Mammogram — left medio-lateral oblique. 51-year-old patient.
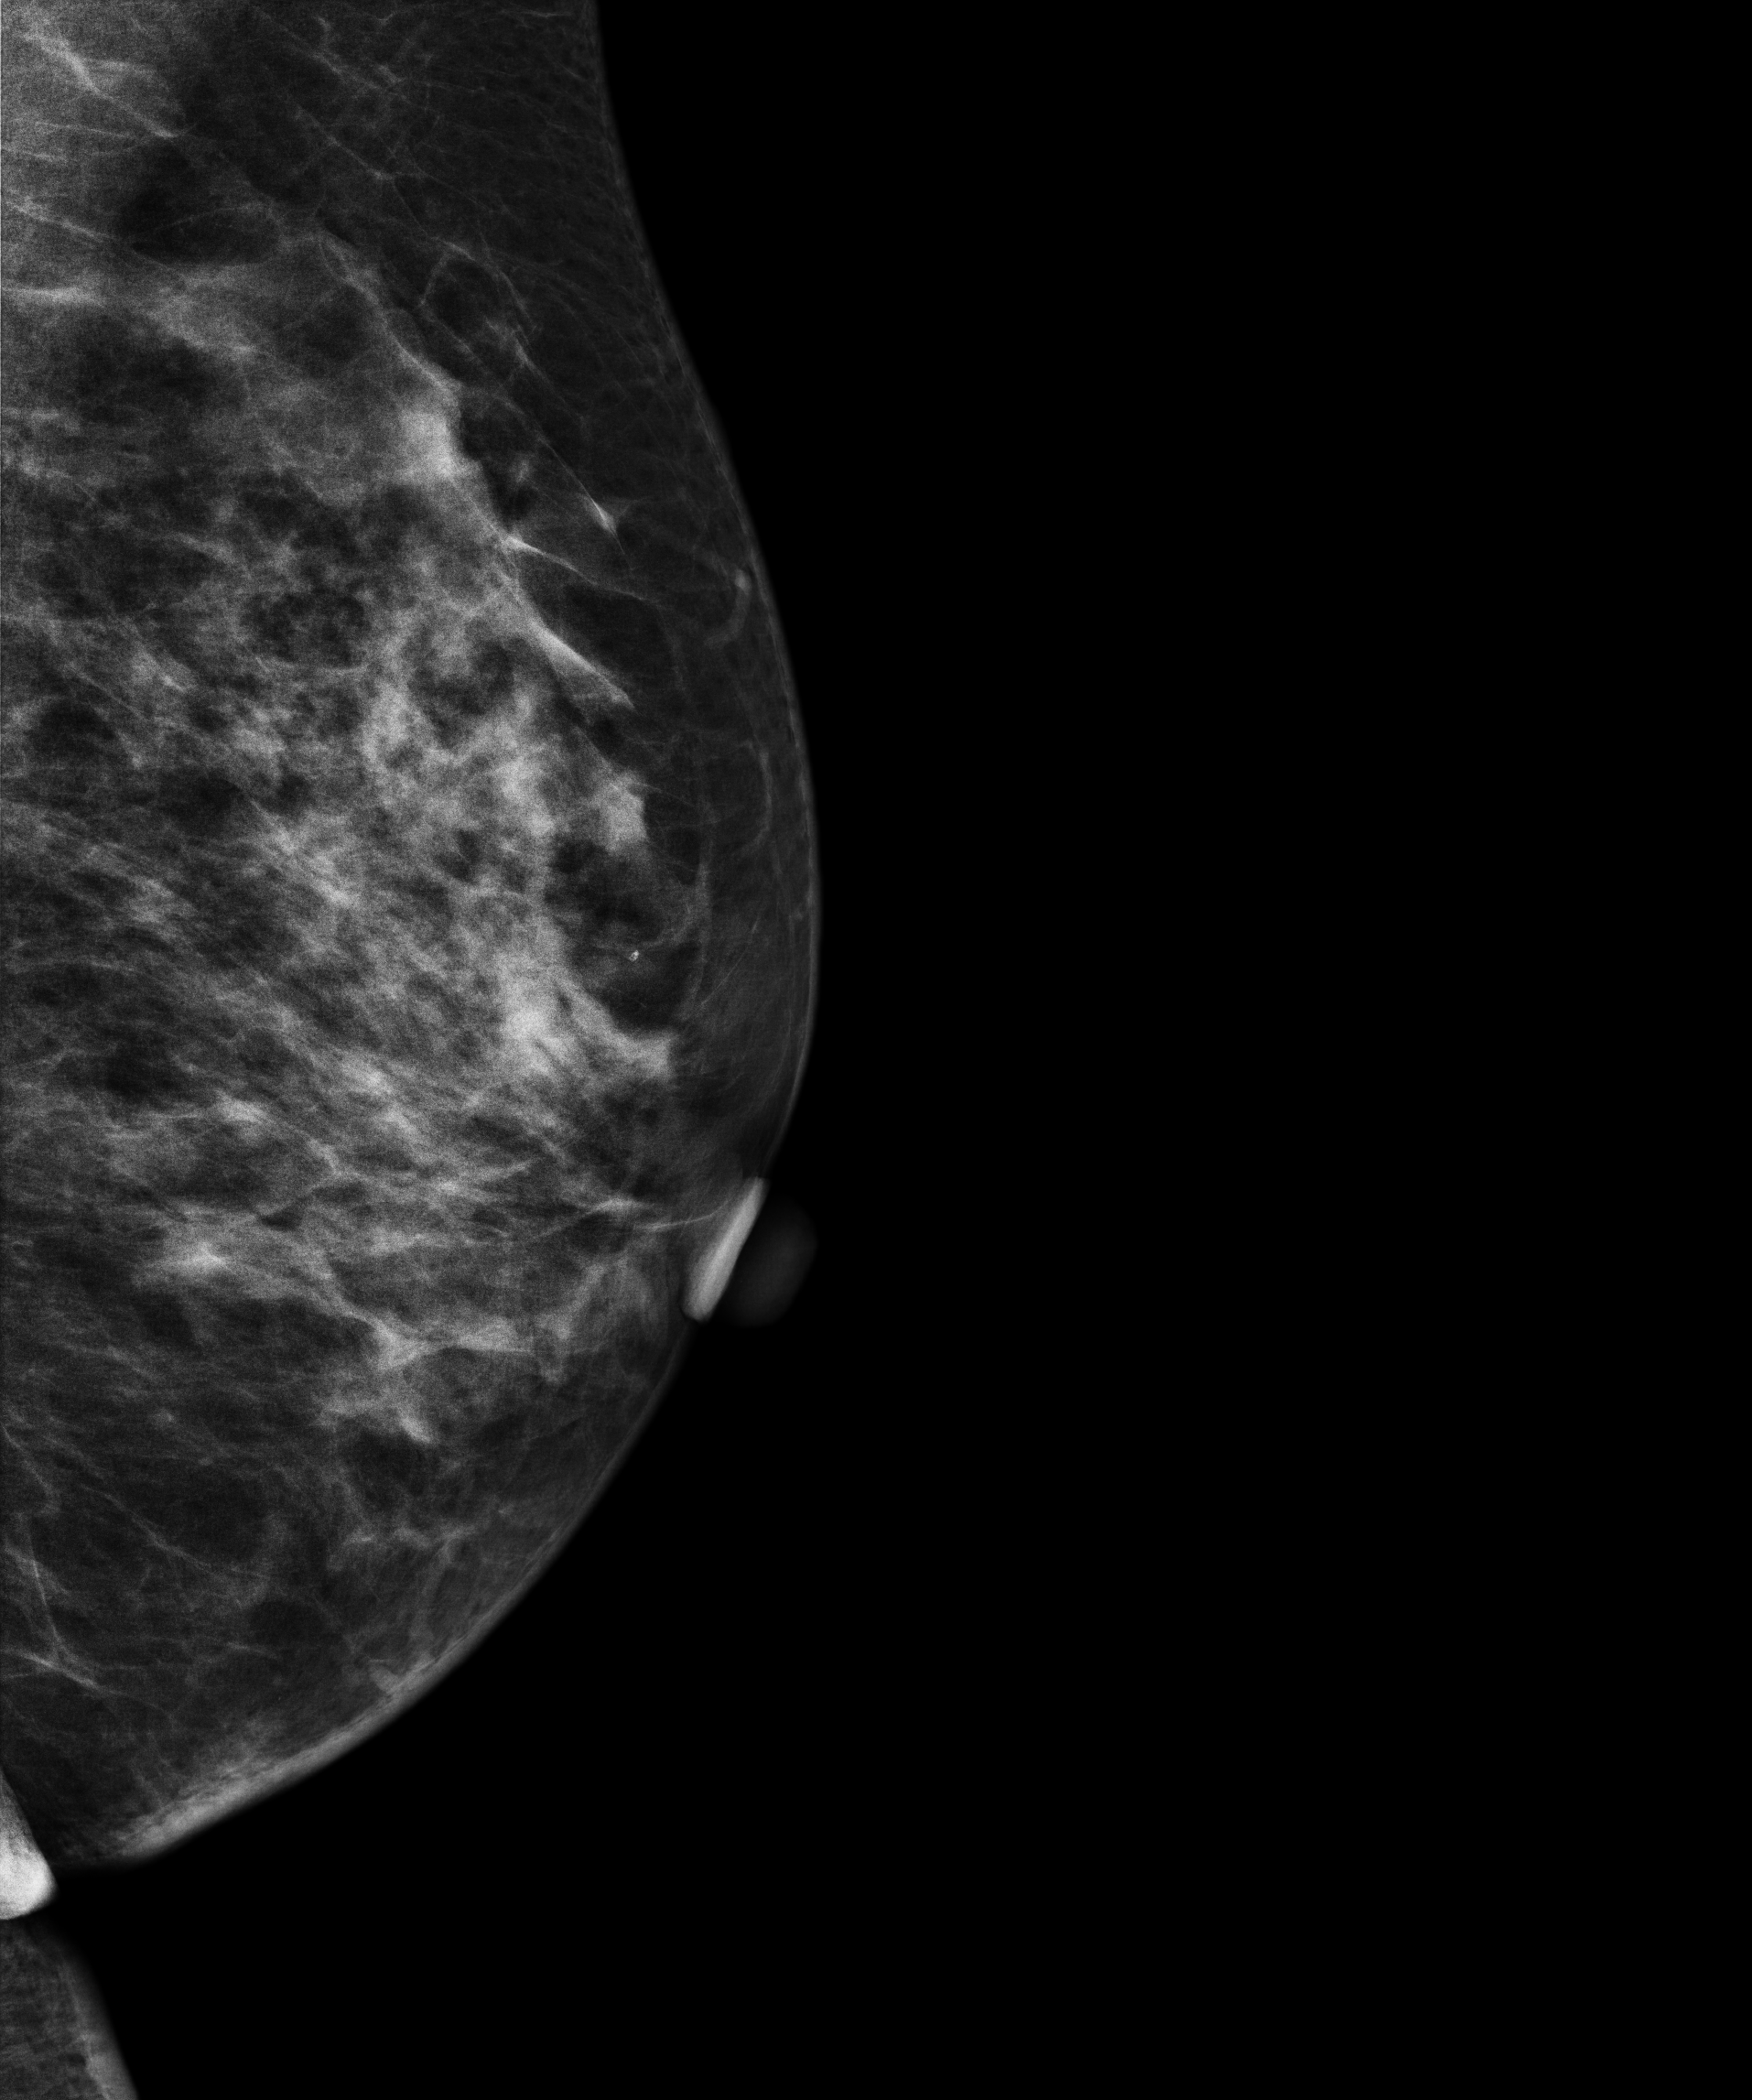
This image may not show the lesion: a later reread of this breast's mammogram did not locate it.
This breast has a mass and calcifications, biopsy-proven benign.